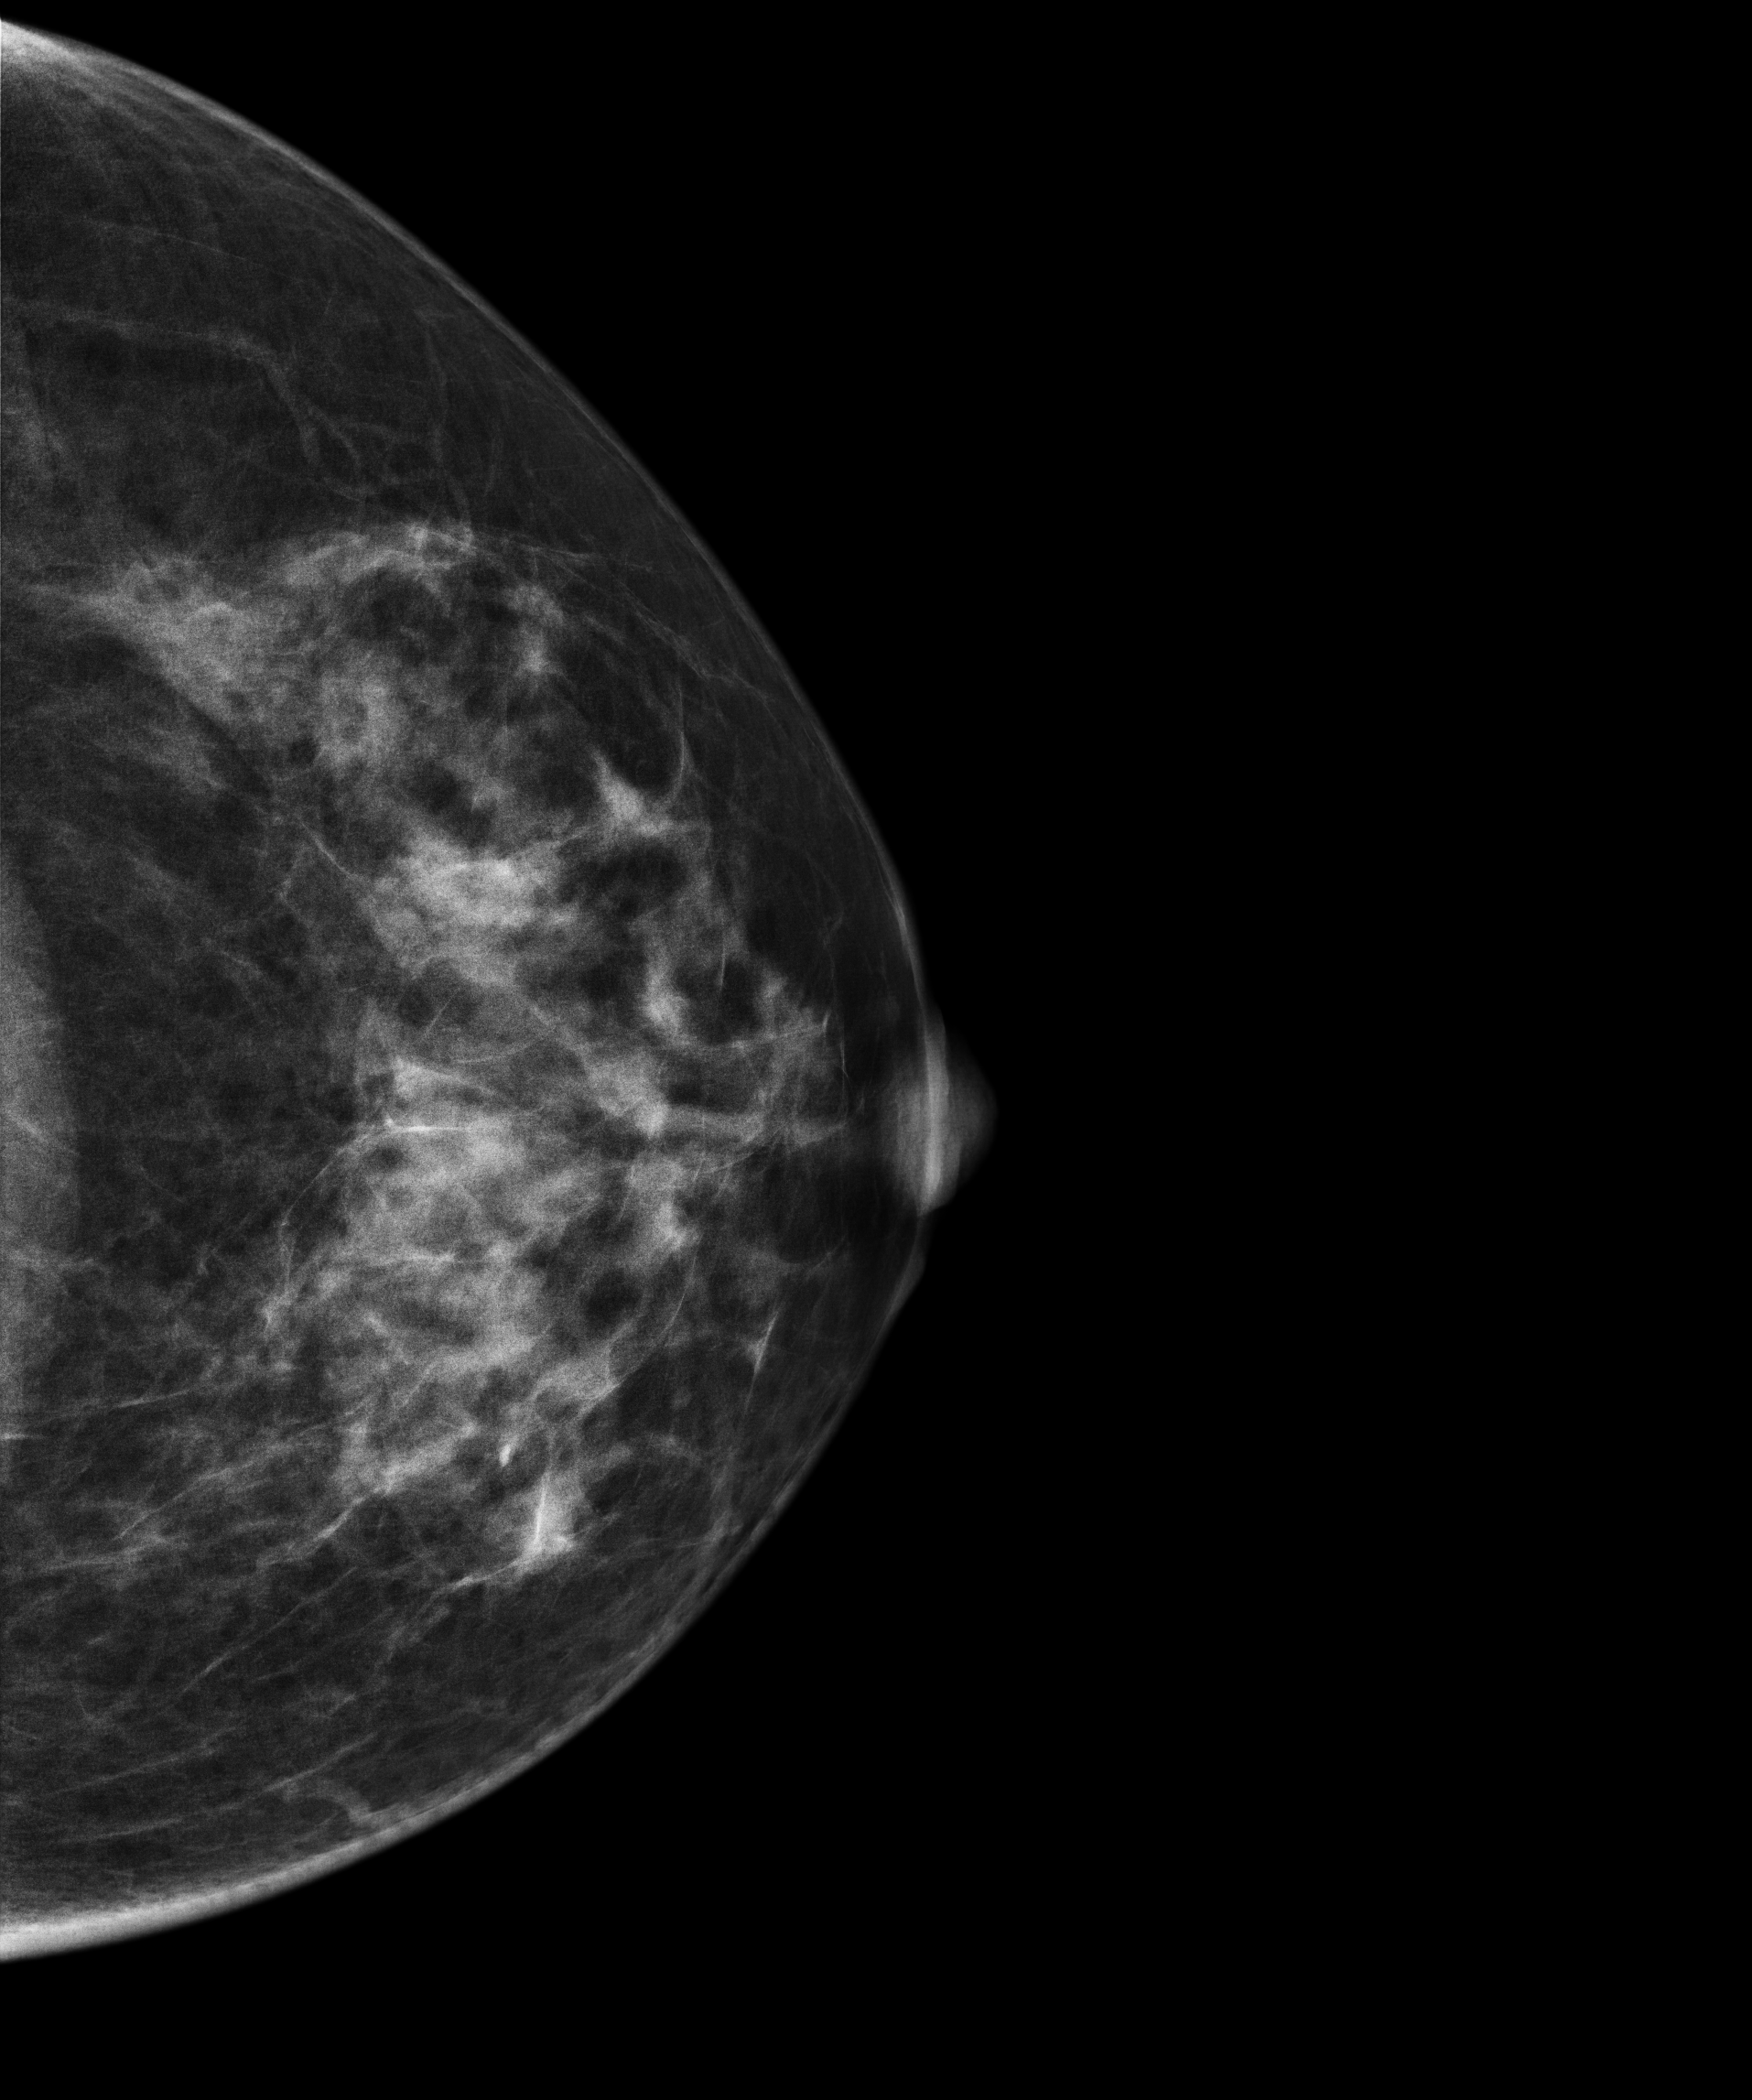
Mammogram — left CC. 43-year-old patient.
Contralateral breast — no documented abnormality on this side.